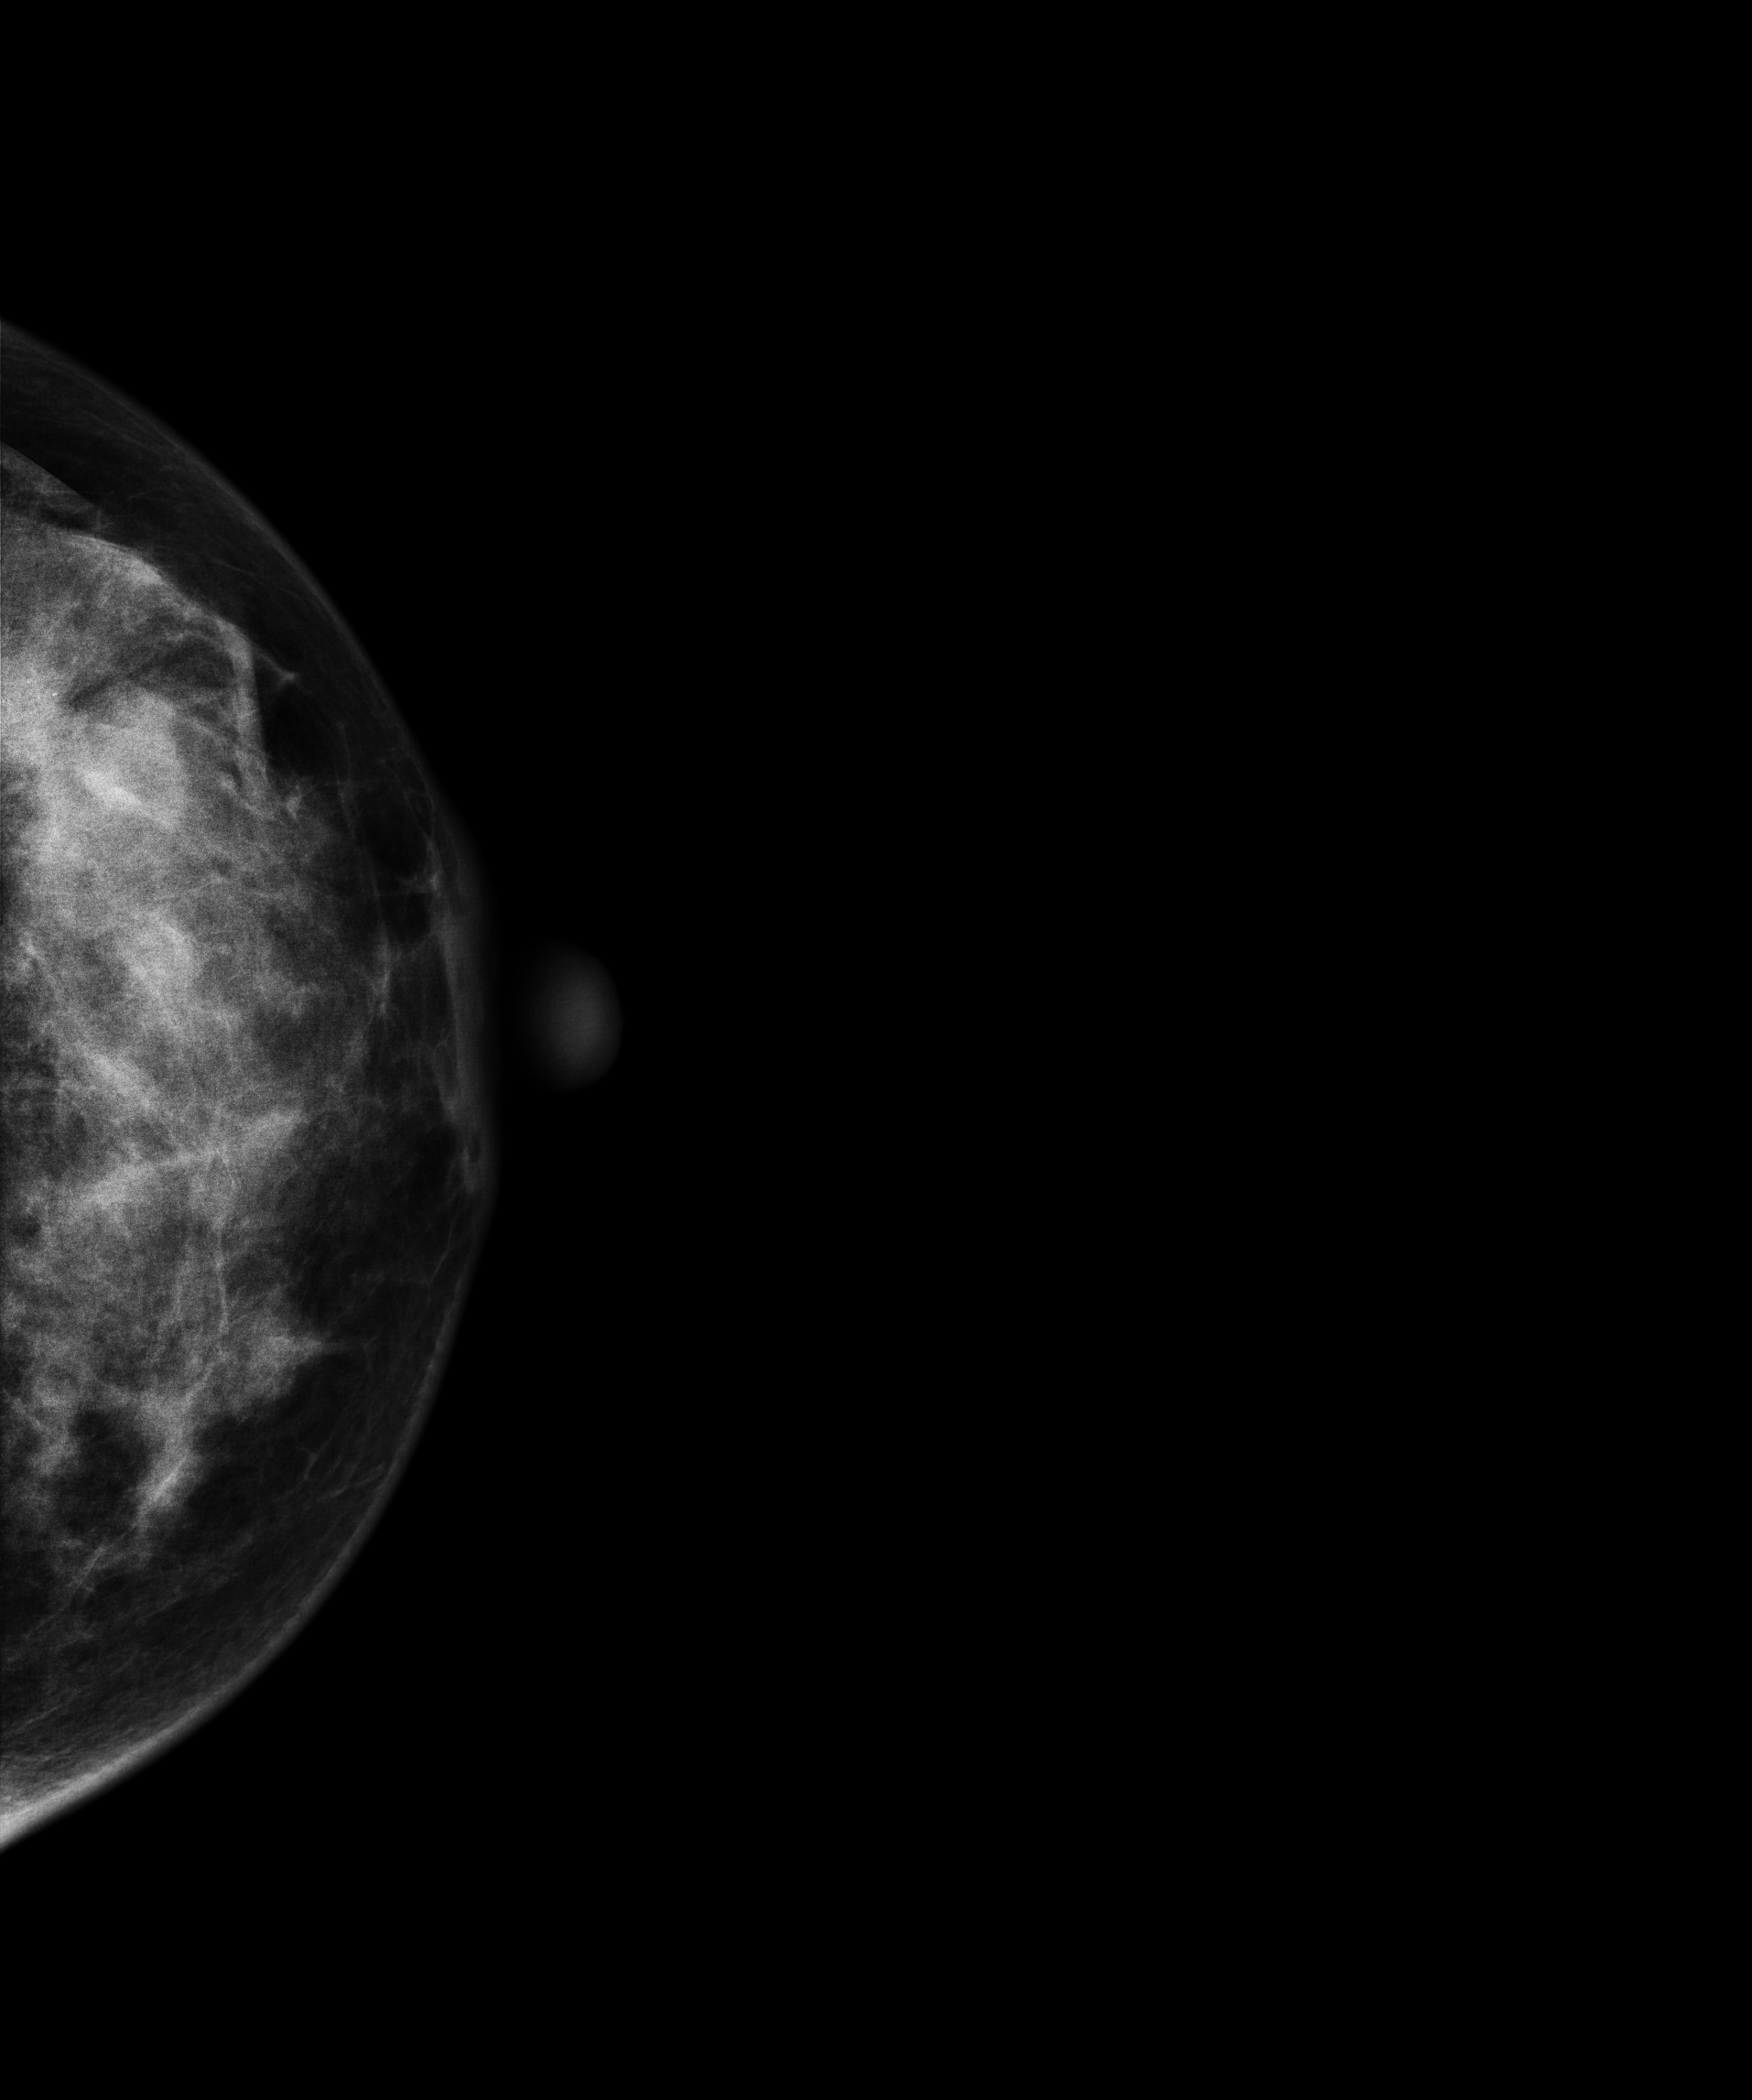
Cranio-caudal mammogram of the left breast. Patient age 44.
This breast has a mass and calcifications, pathology-confirmed malignant.